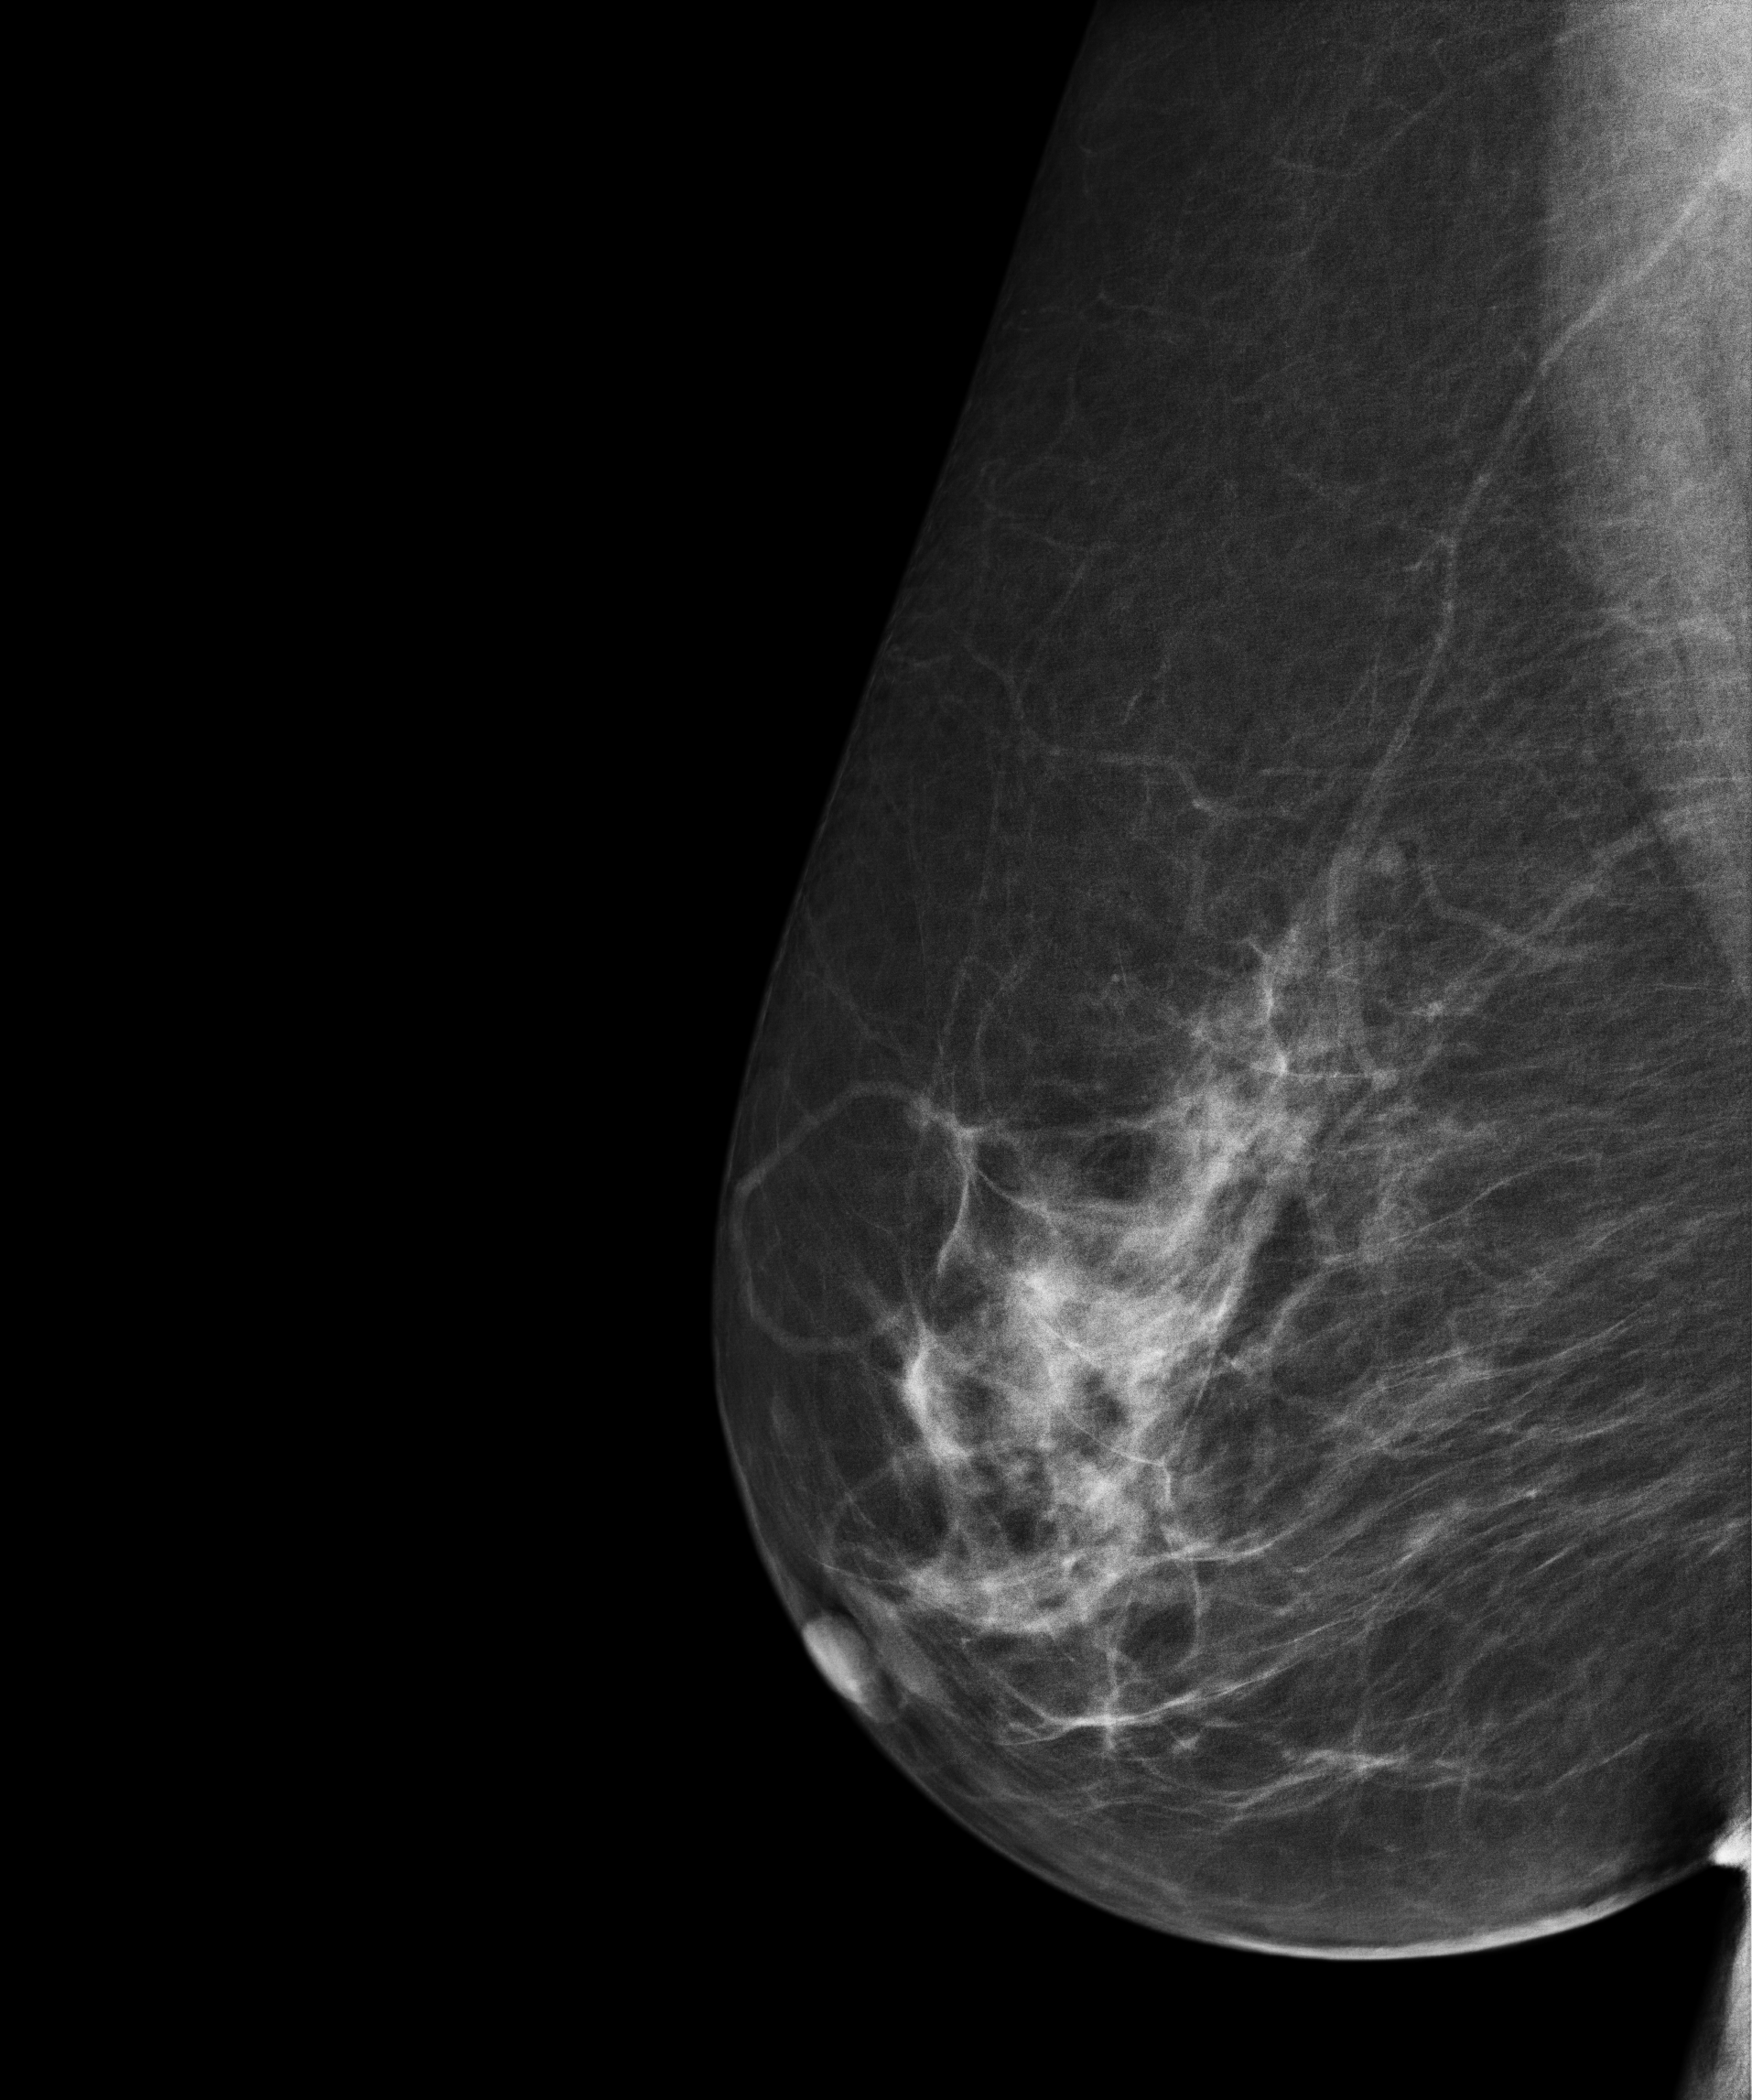
Mammogram, right breast, medio-lateral oblique view. 60-year-old patient.
Contralateral breast — no documented abnormality on this side.